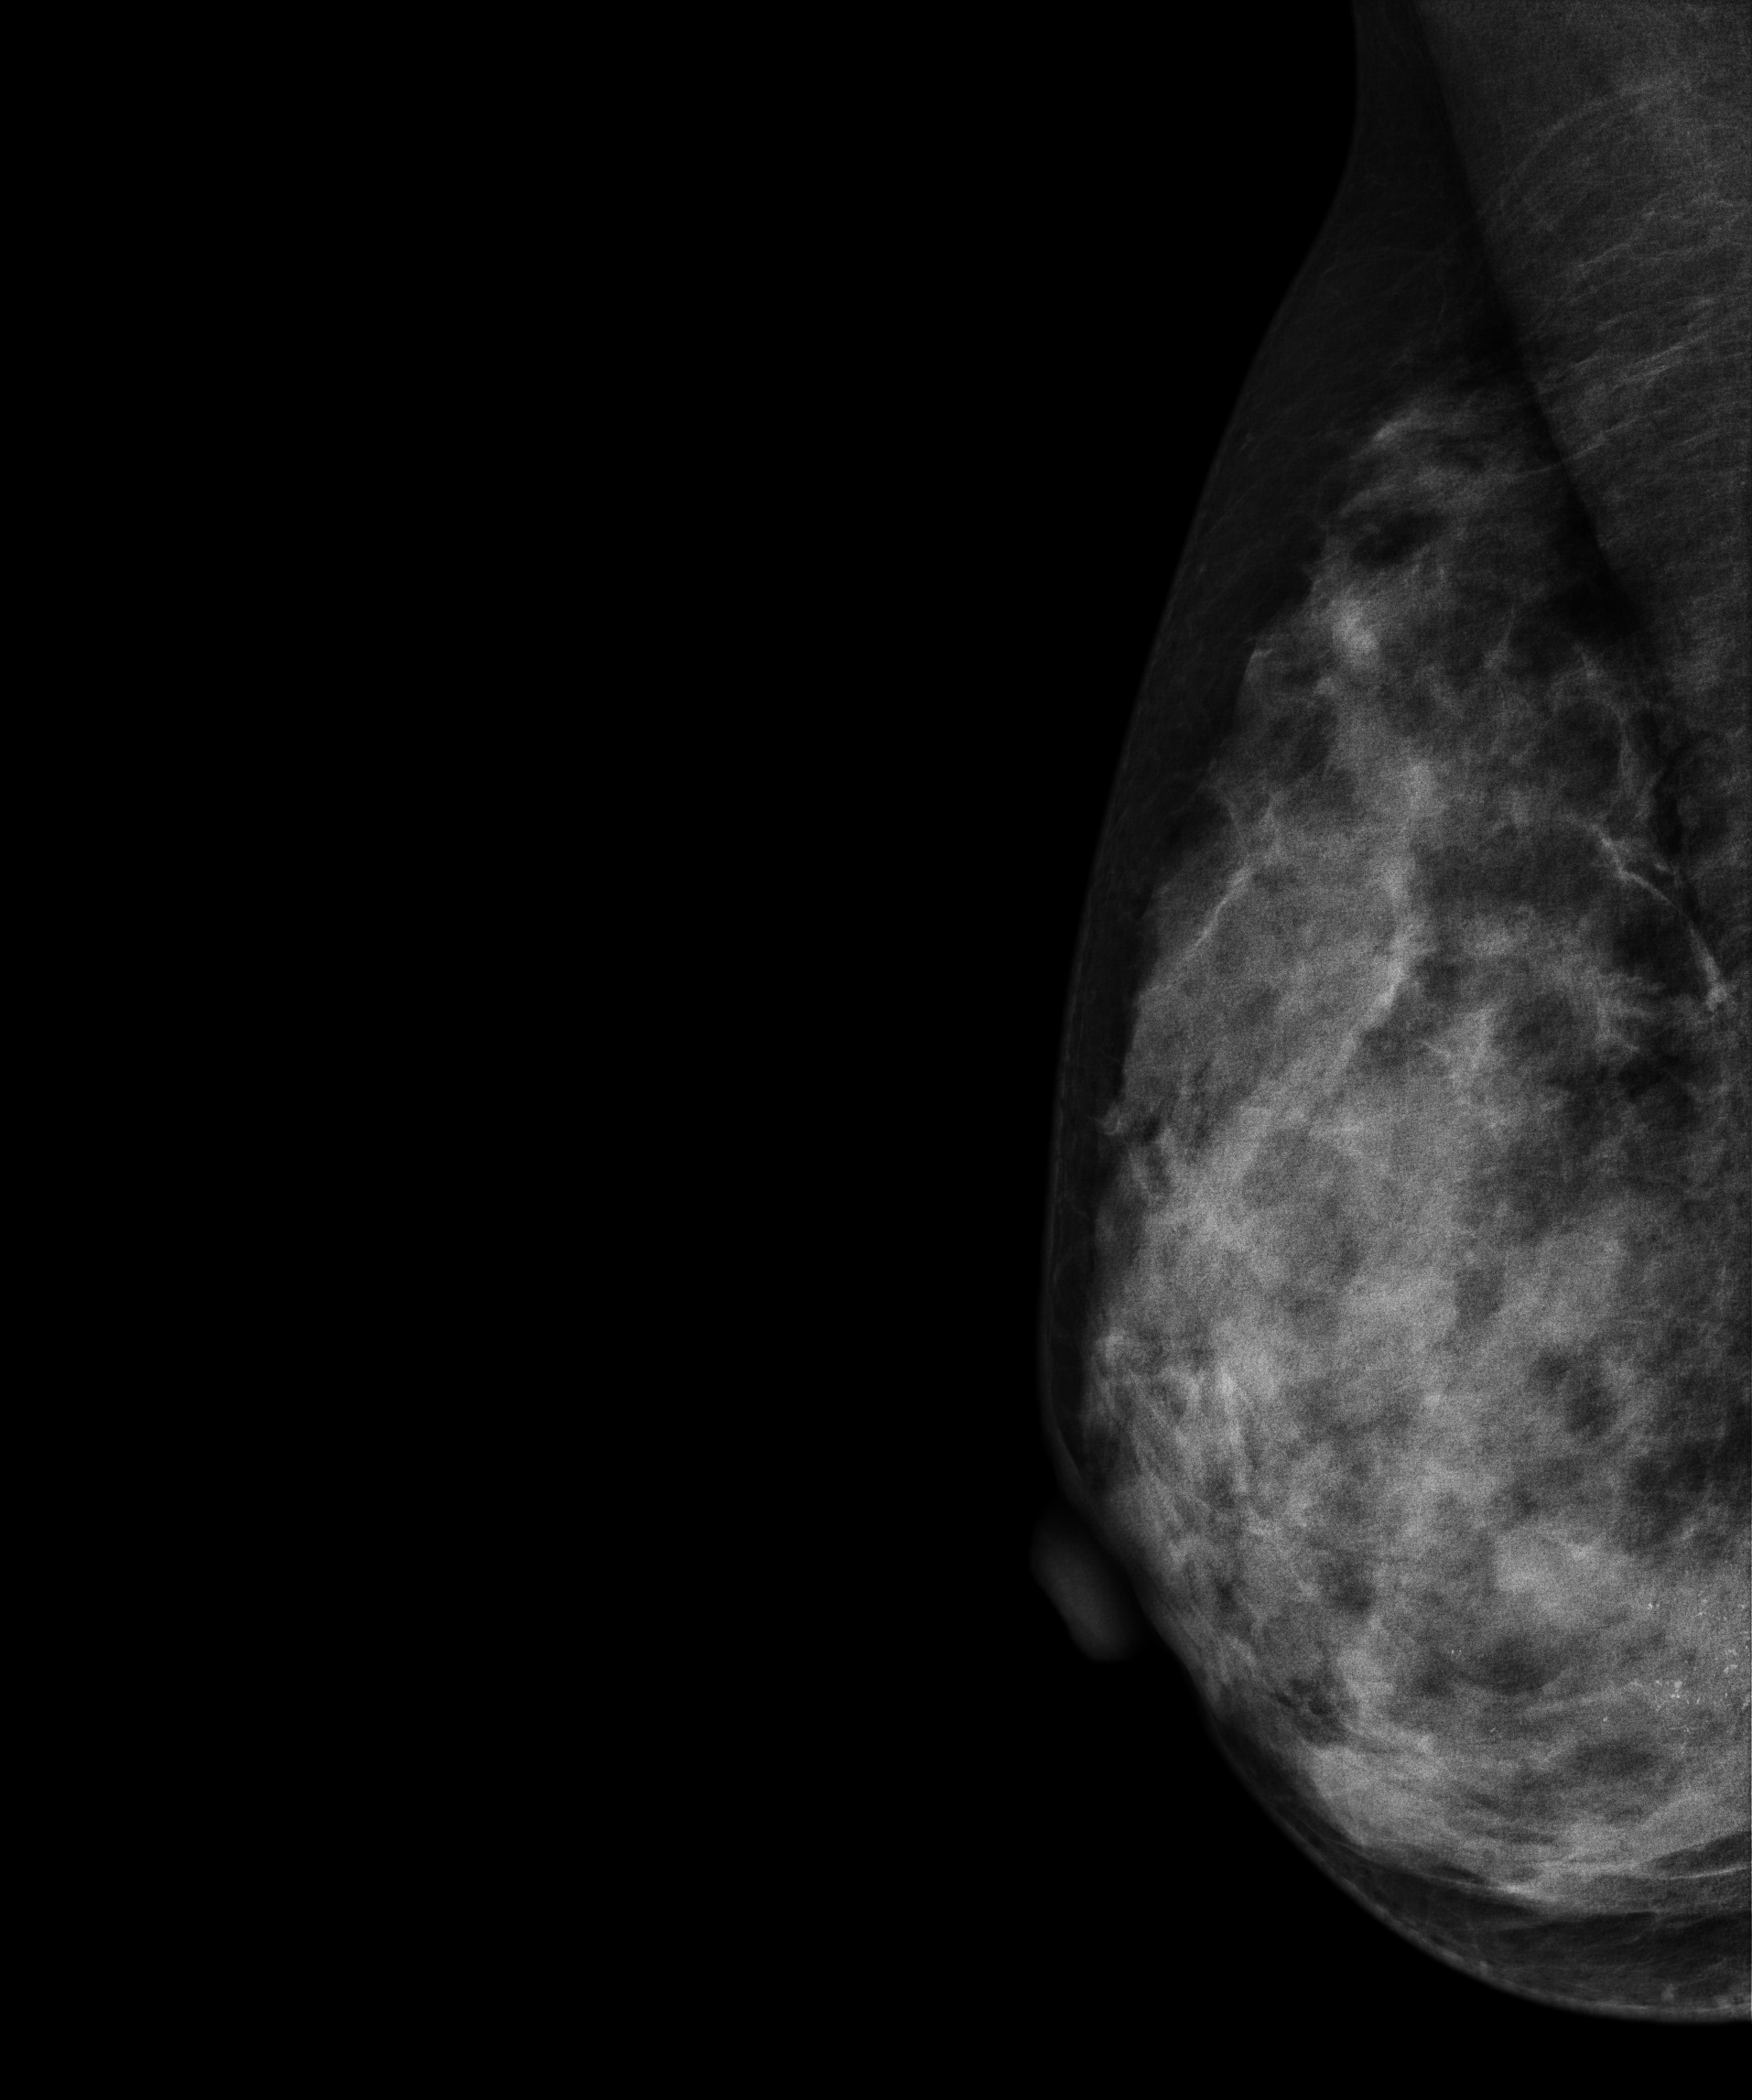
Right-breast mammogram, MLO. 43-year-old patient.
This breast has calcifications, biopsy-proven malignant.